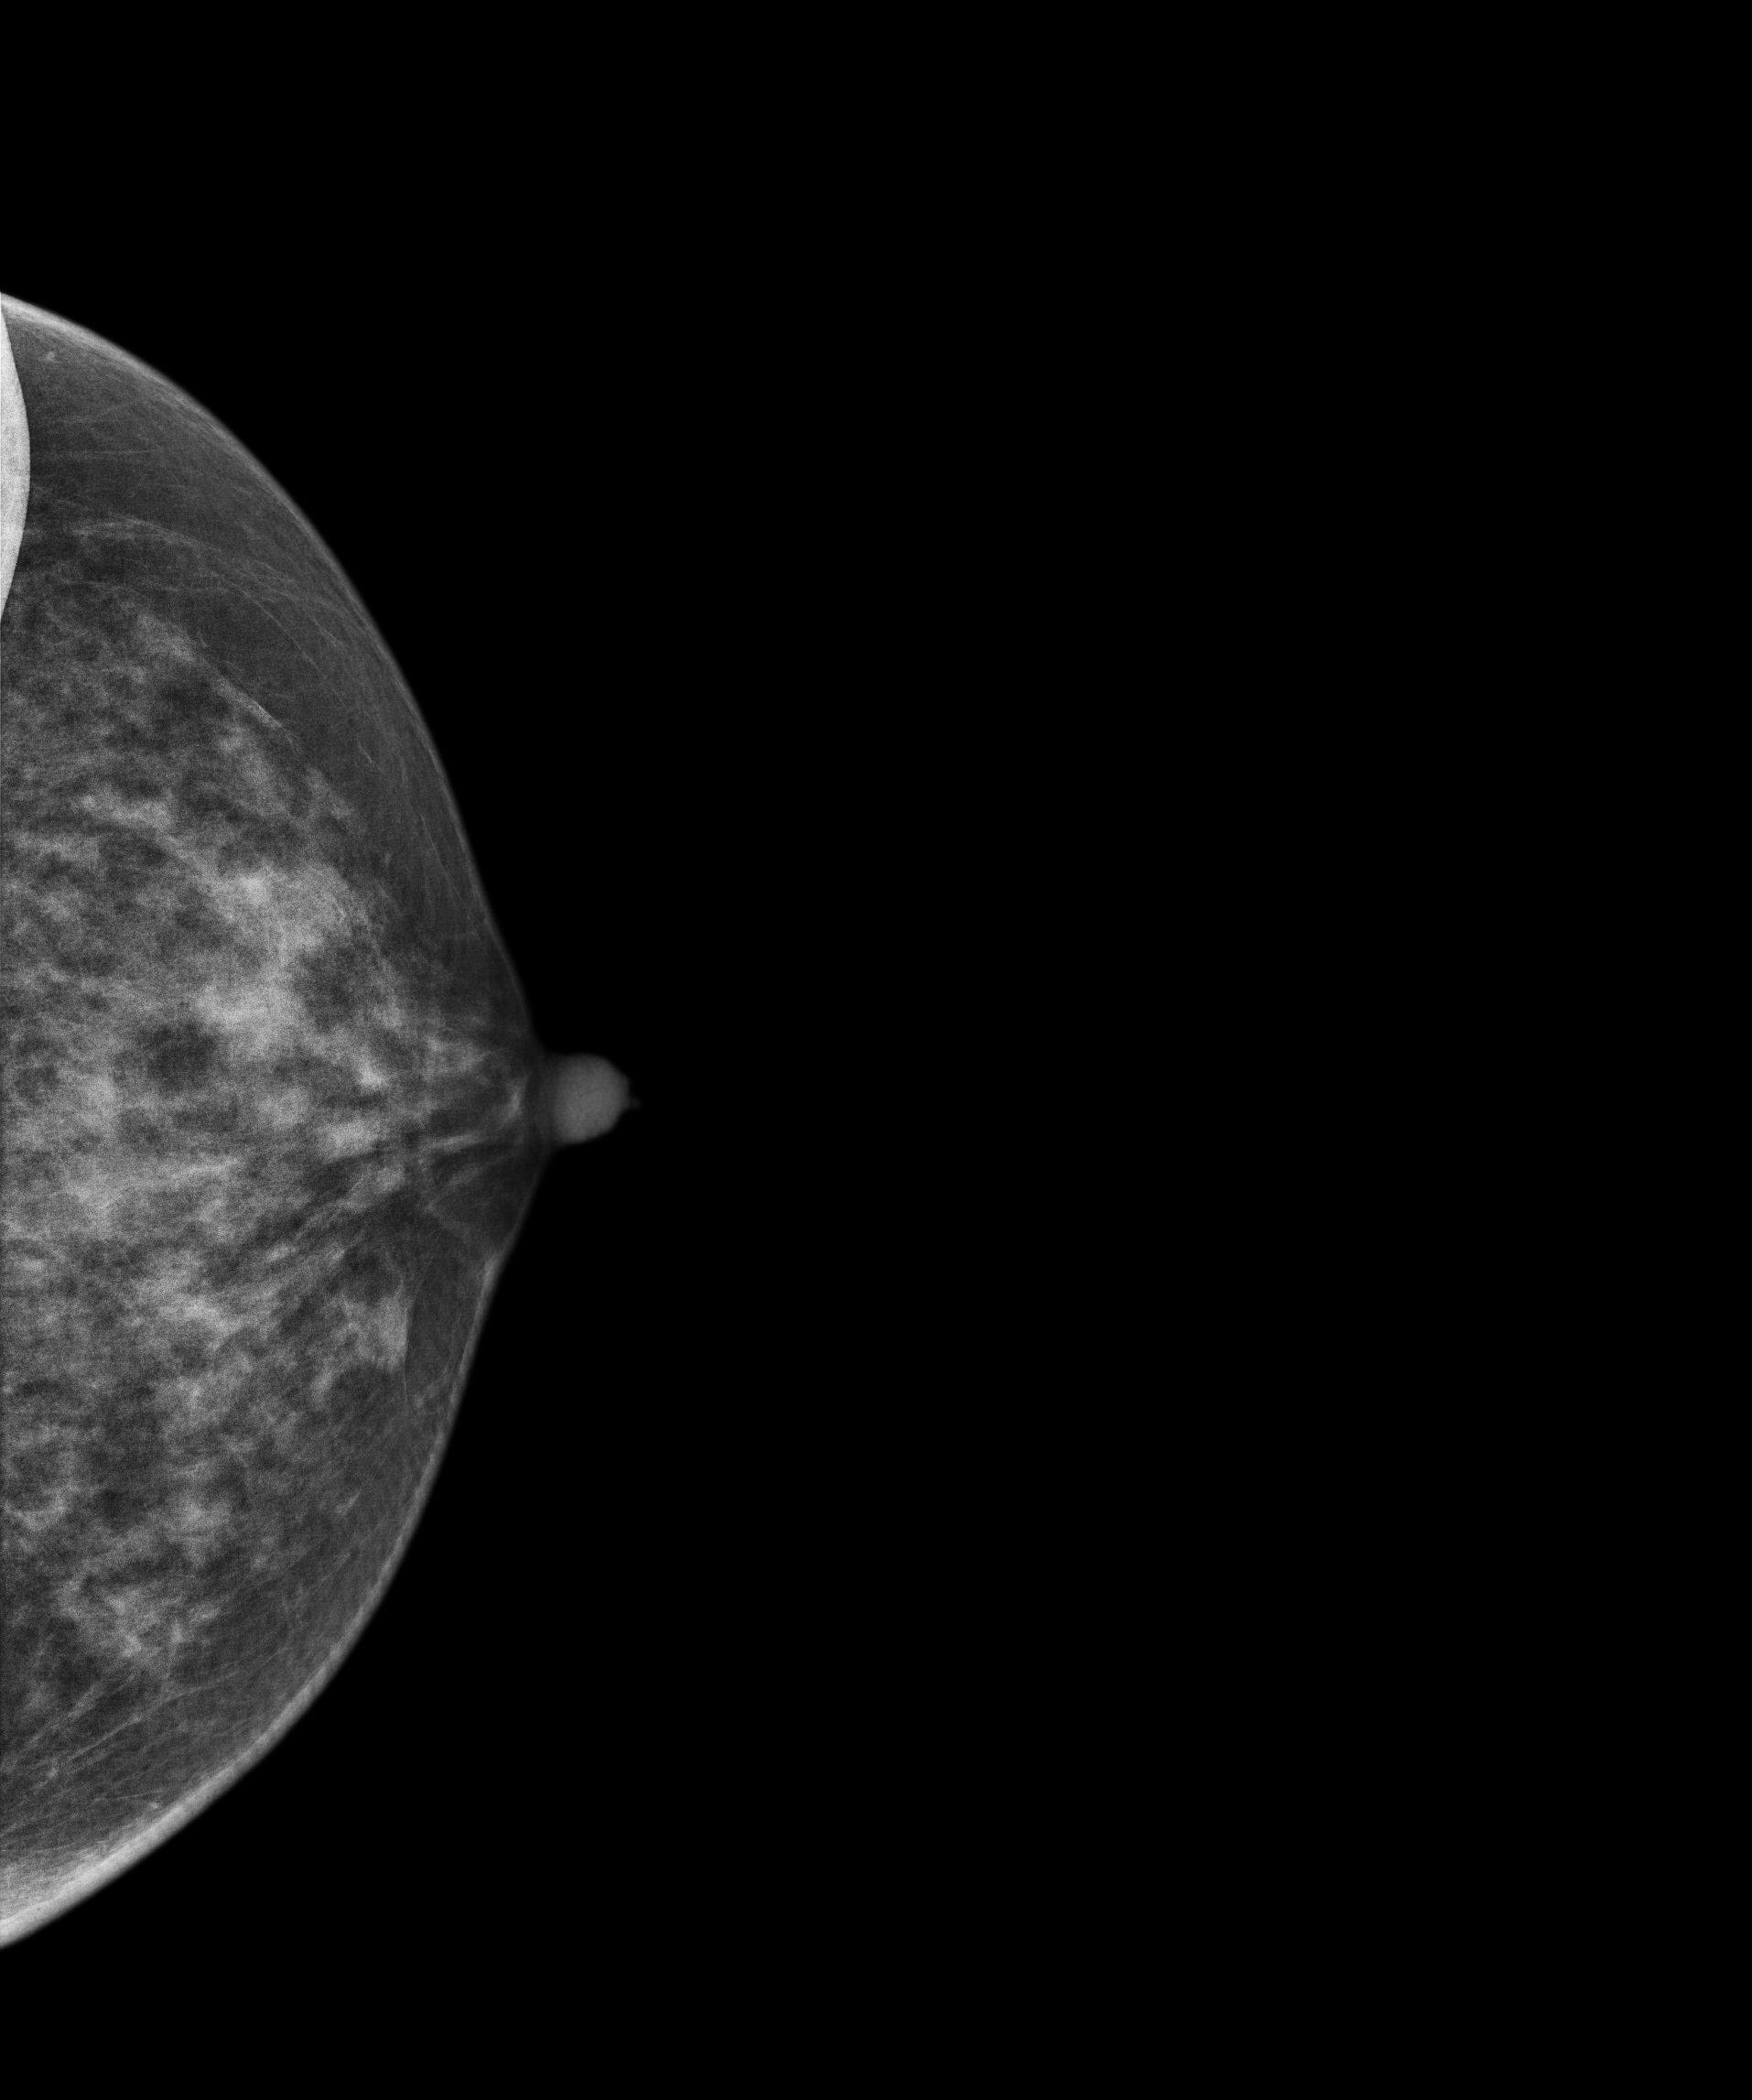
Digital mammography. Left breast, cranio-caudal projection. 56-year-old patient.
Contralateral breast — no documented abnormality on this side.